Cranio-caudal mammogram of the right breast. 41-year-old patient.
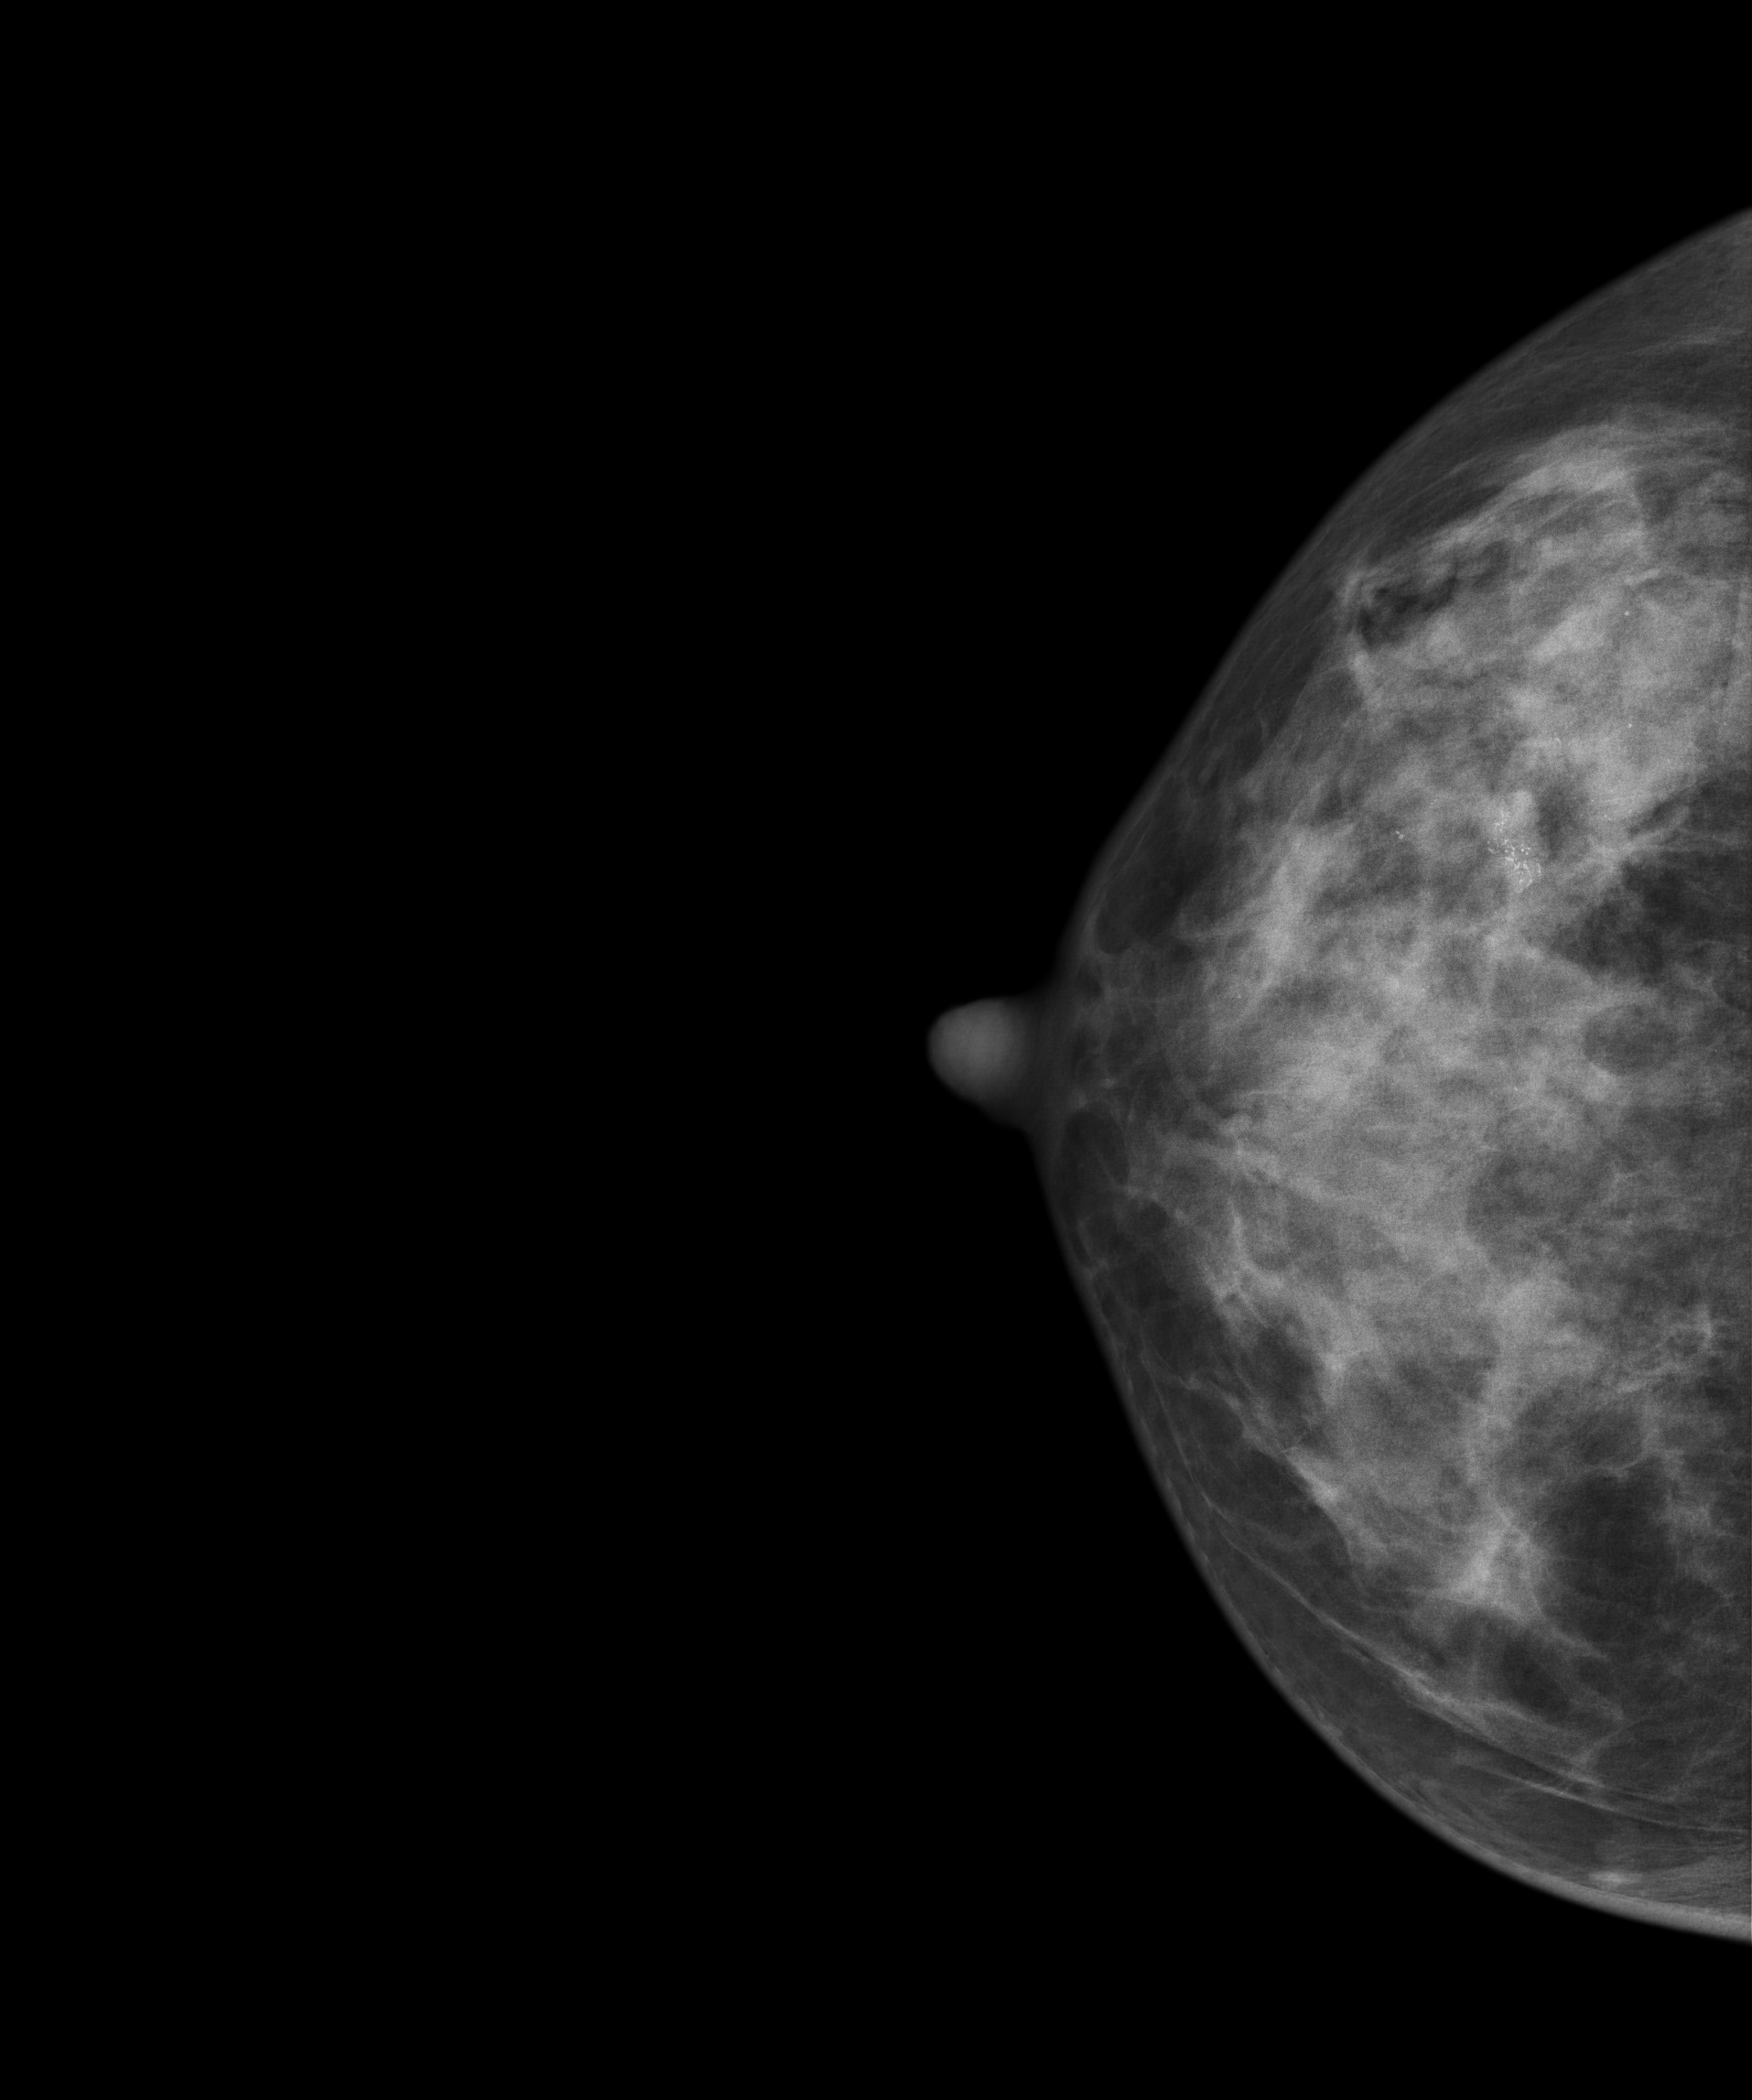
This breast has a mass and calcifications, histologically confirmed malignant.